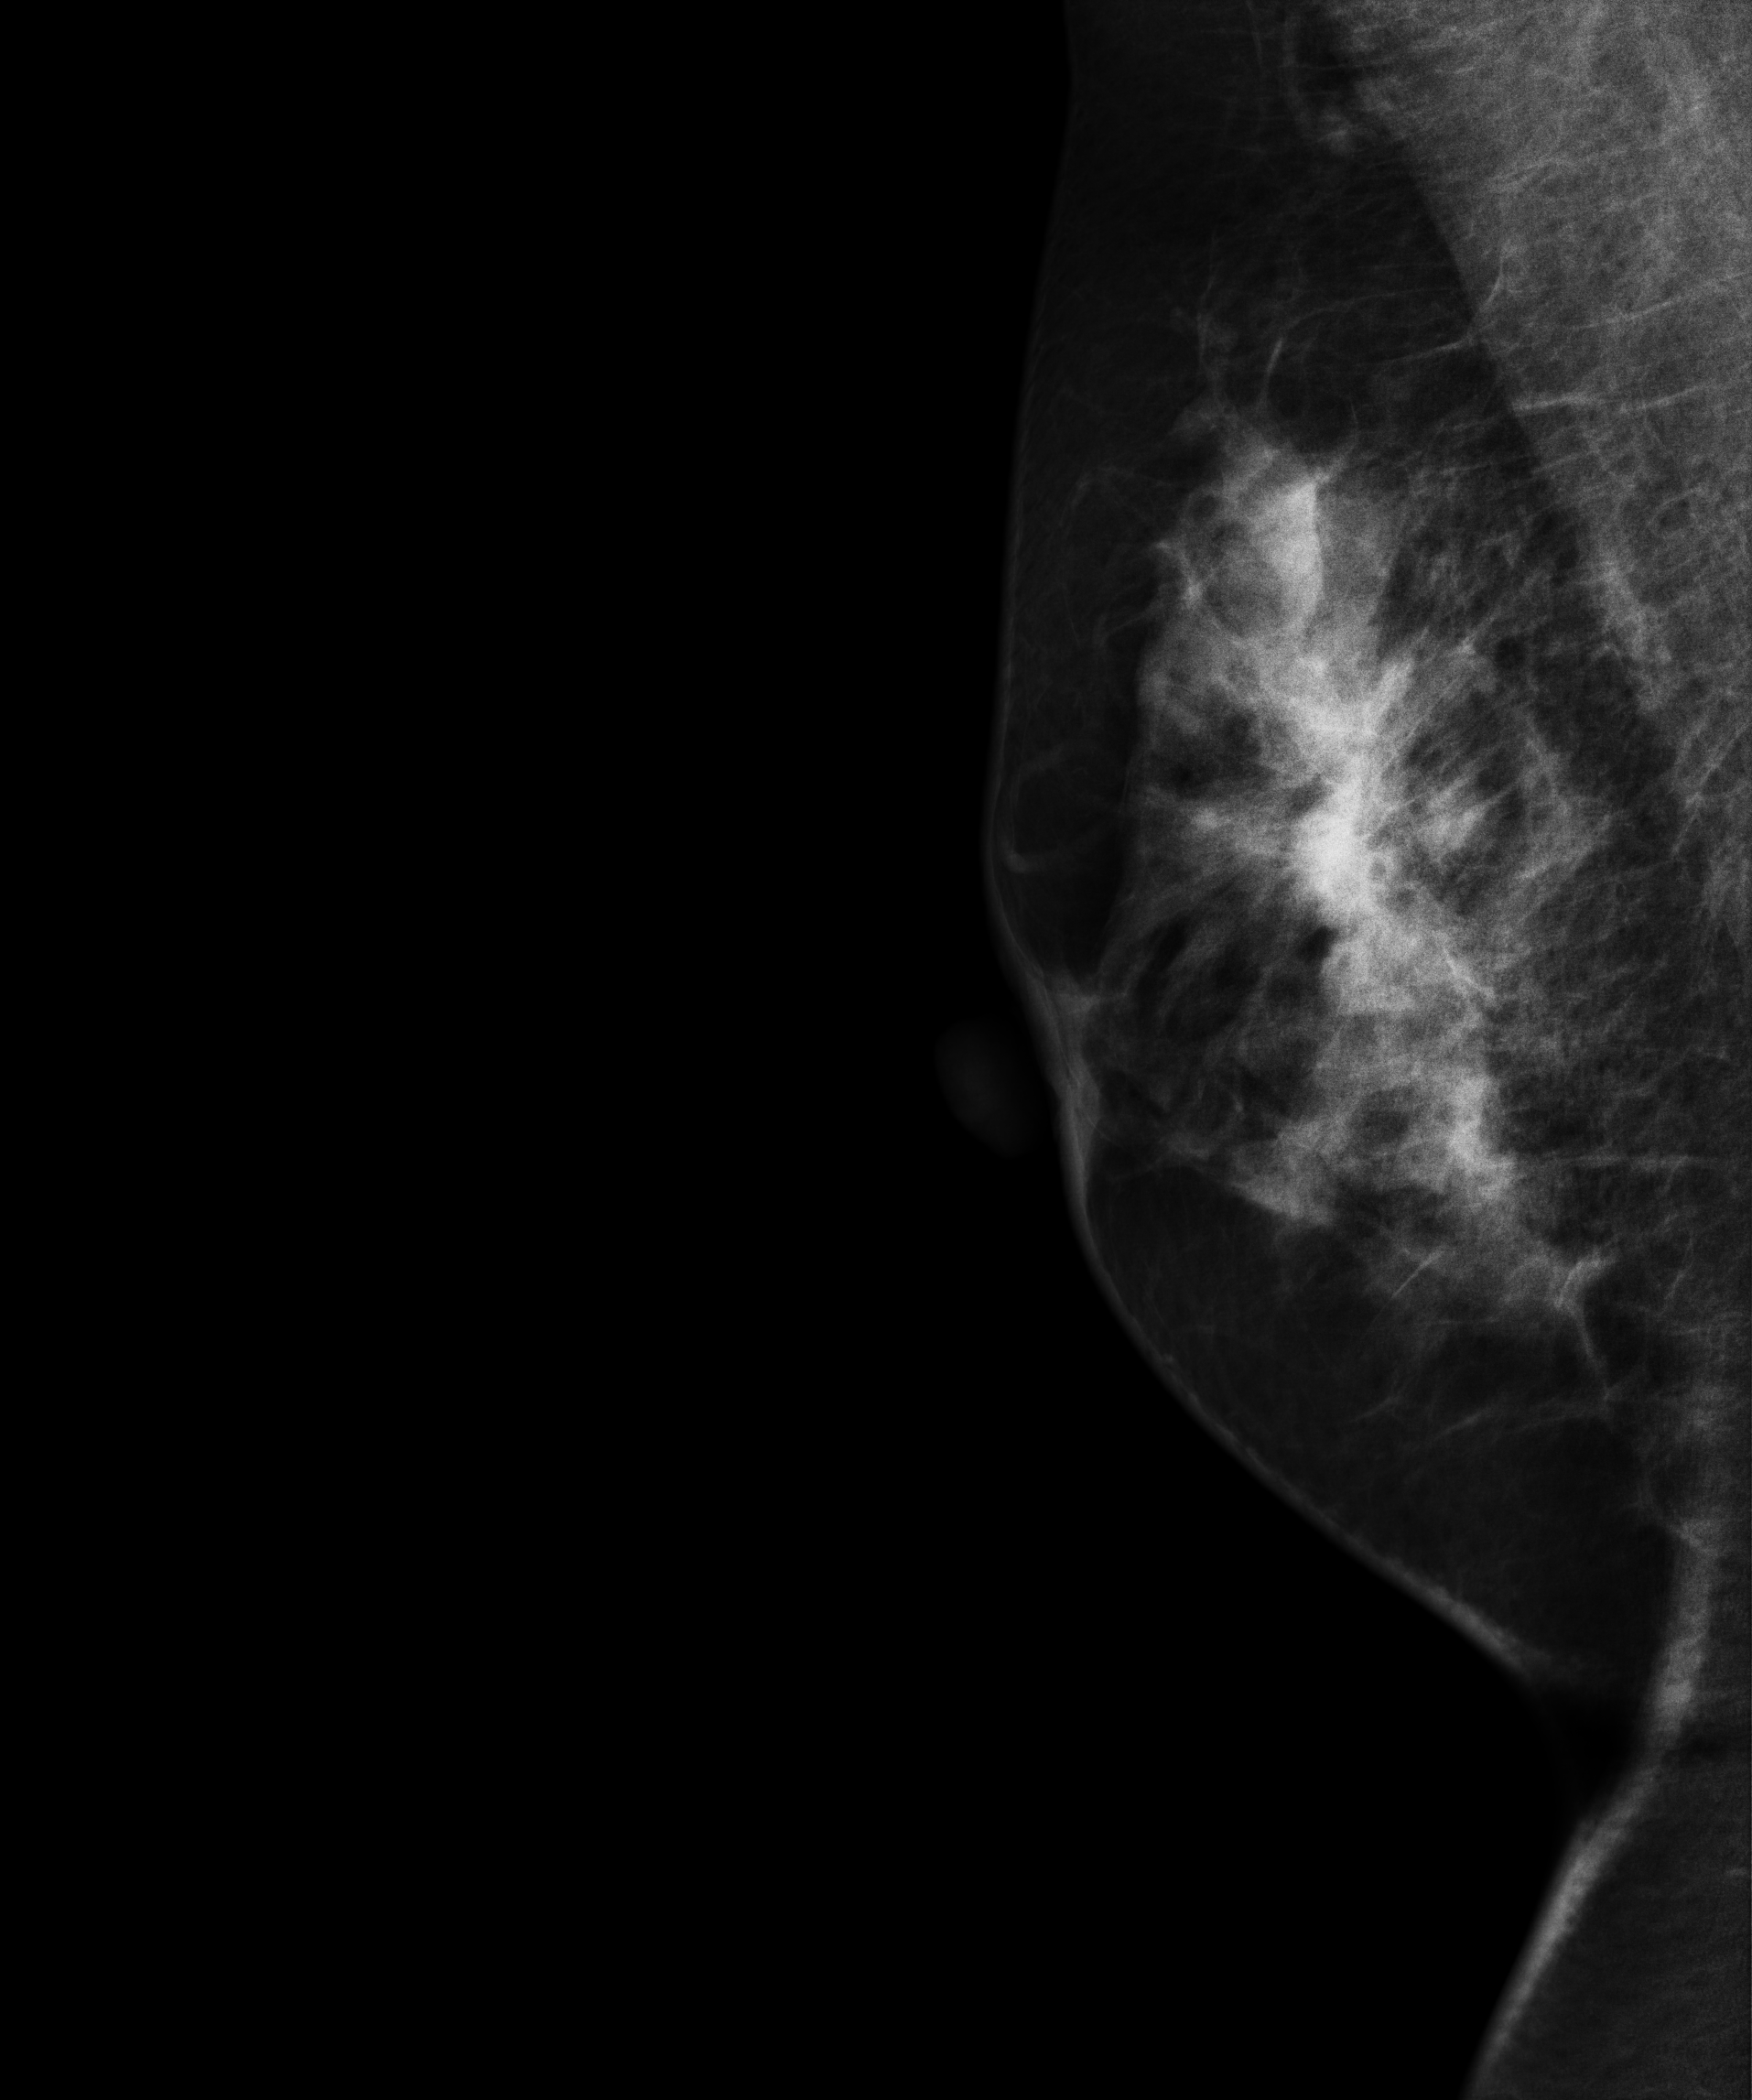
Medio-lateral oblique mammogram of the right breast. 48-year-old patient.
This breast has a mass, histologically confirmed malignant. Molecular subtype: luminal A.